Digital mammography. Left breast, cranio-caudal projection. 45 y/o patient.
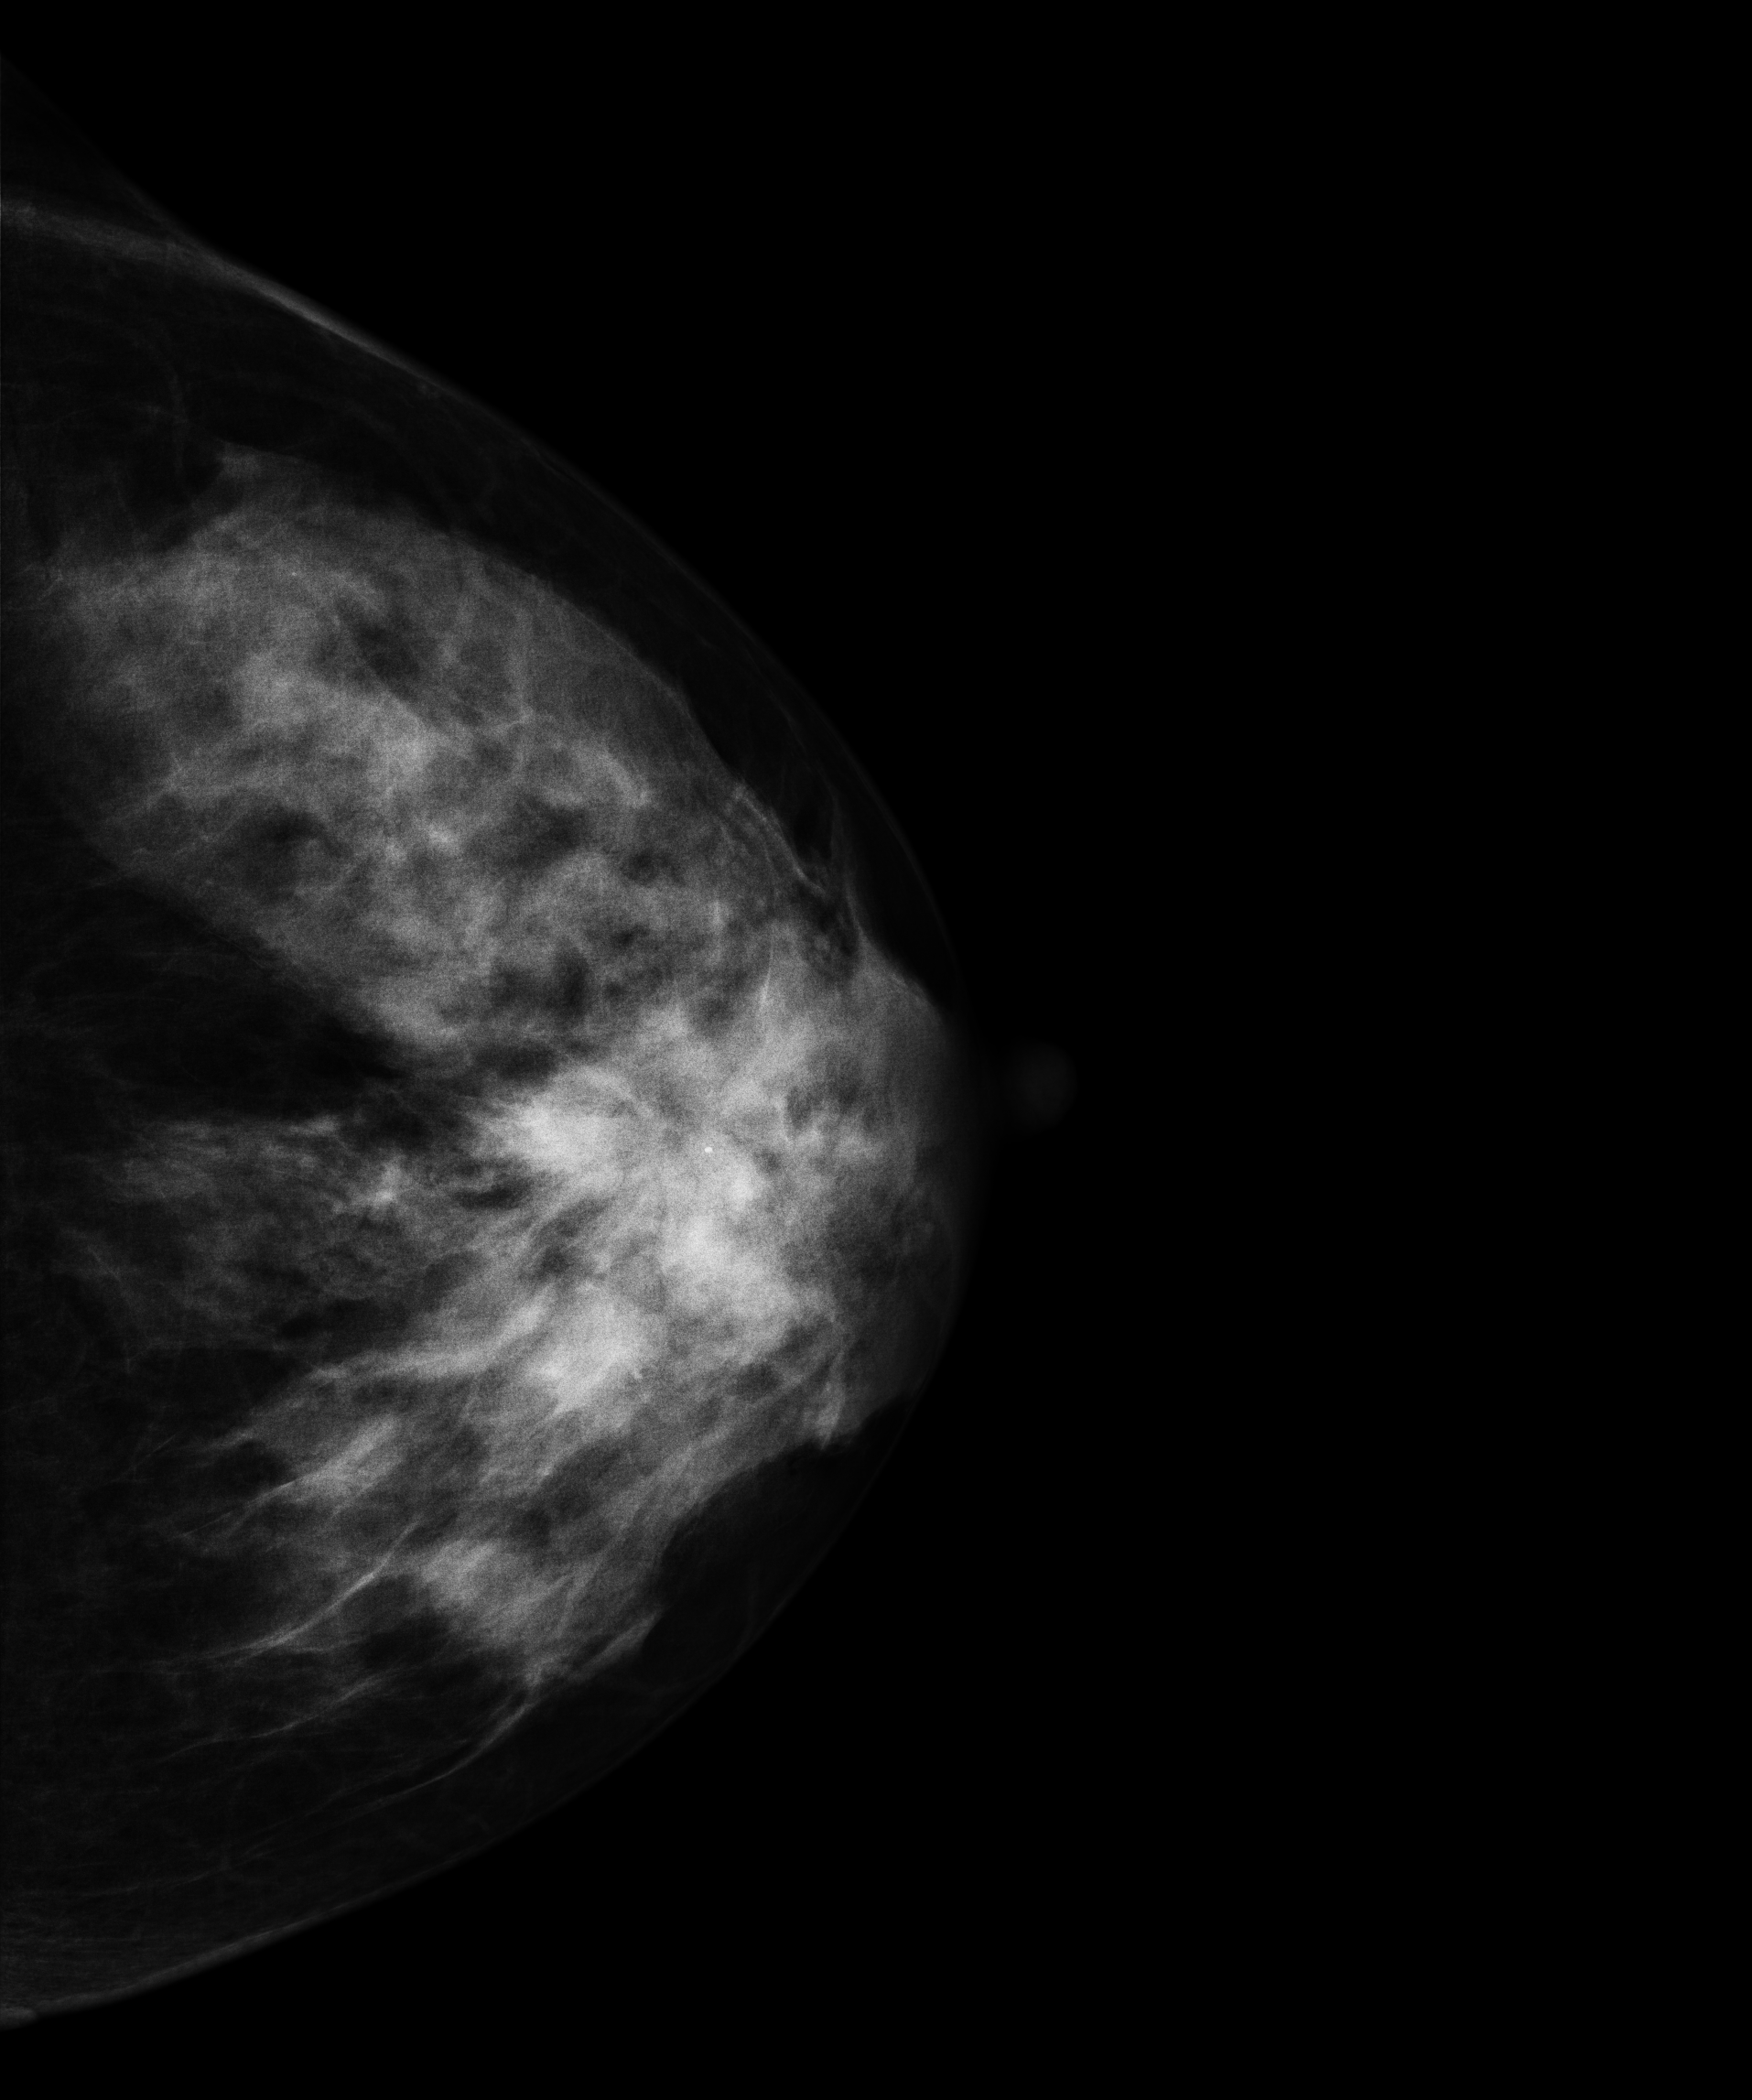
This breast has a mass, histologically confirmed malignant.